Mammogram, left breast, medio-lateral oblique view. 48-year-old patient.
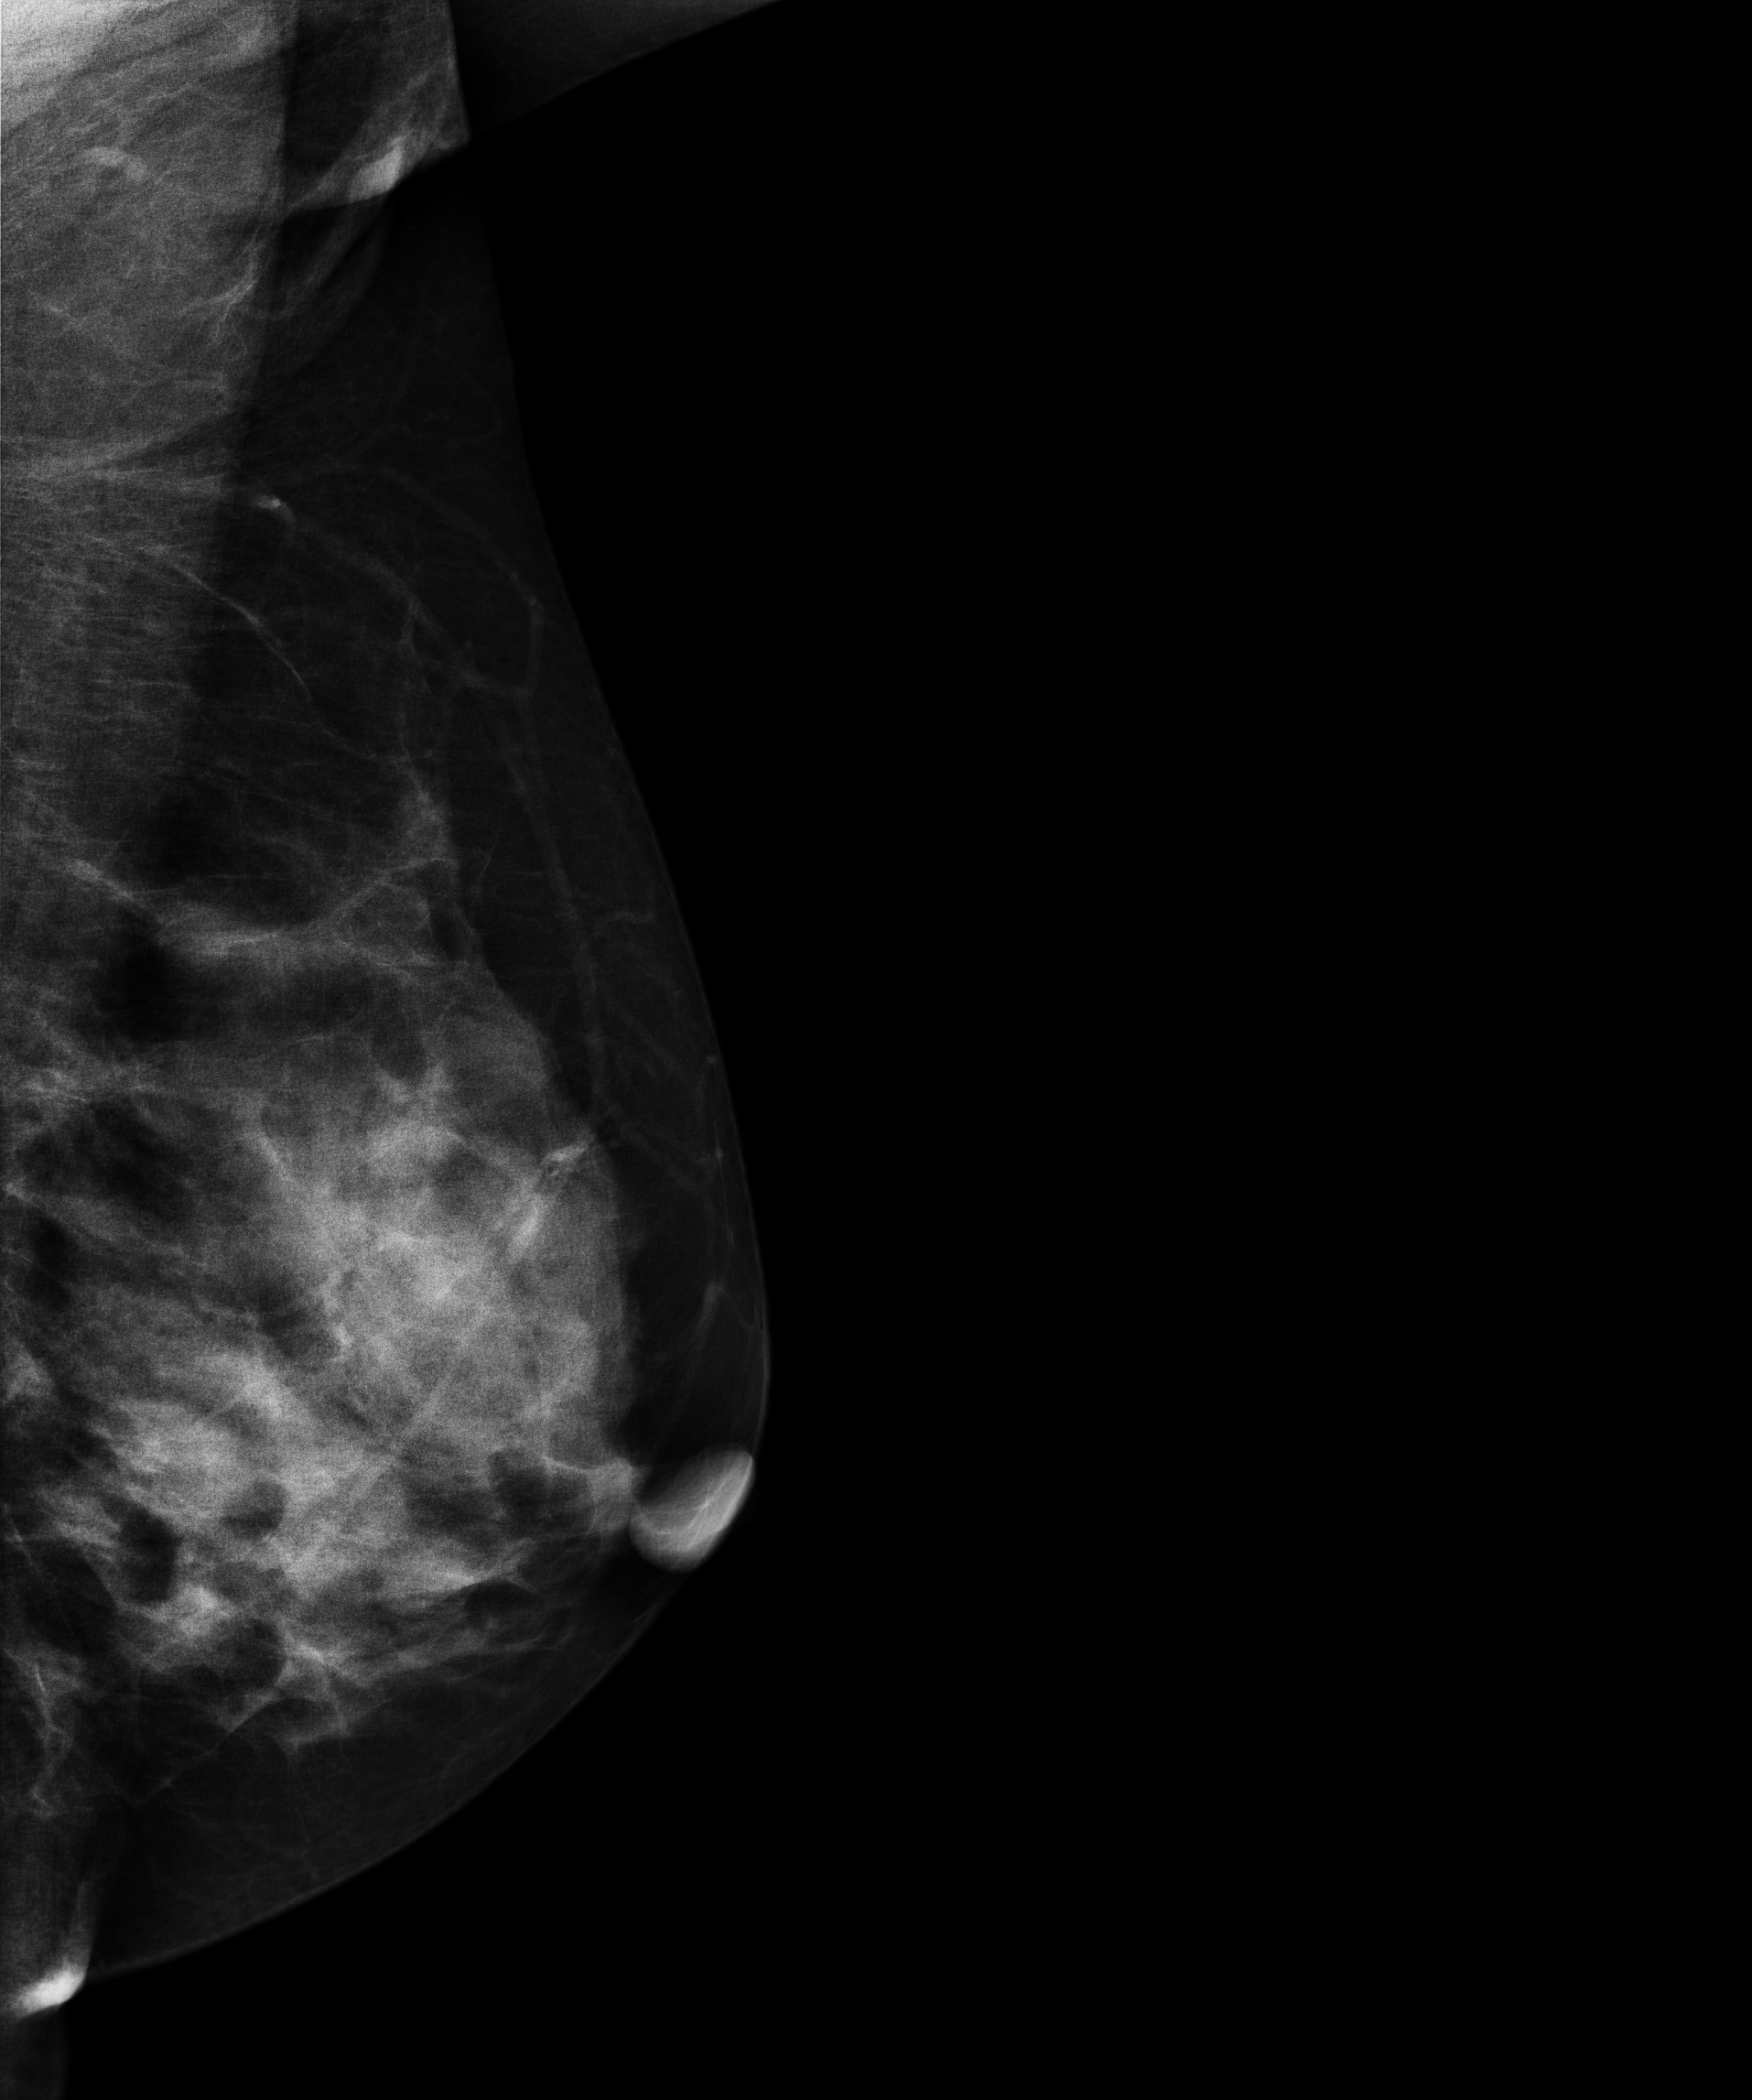
Contralateral breast — no documented abnormality on this side.